Mammogram, right breast, cranio-caudal view. 53-year-old patient.
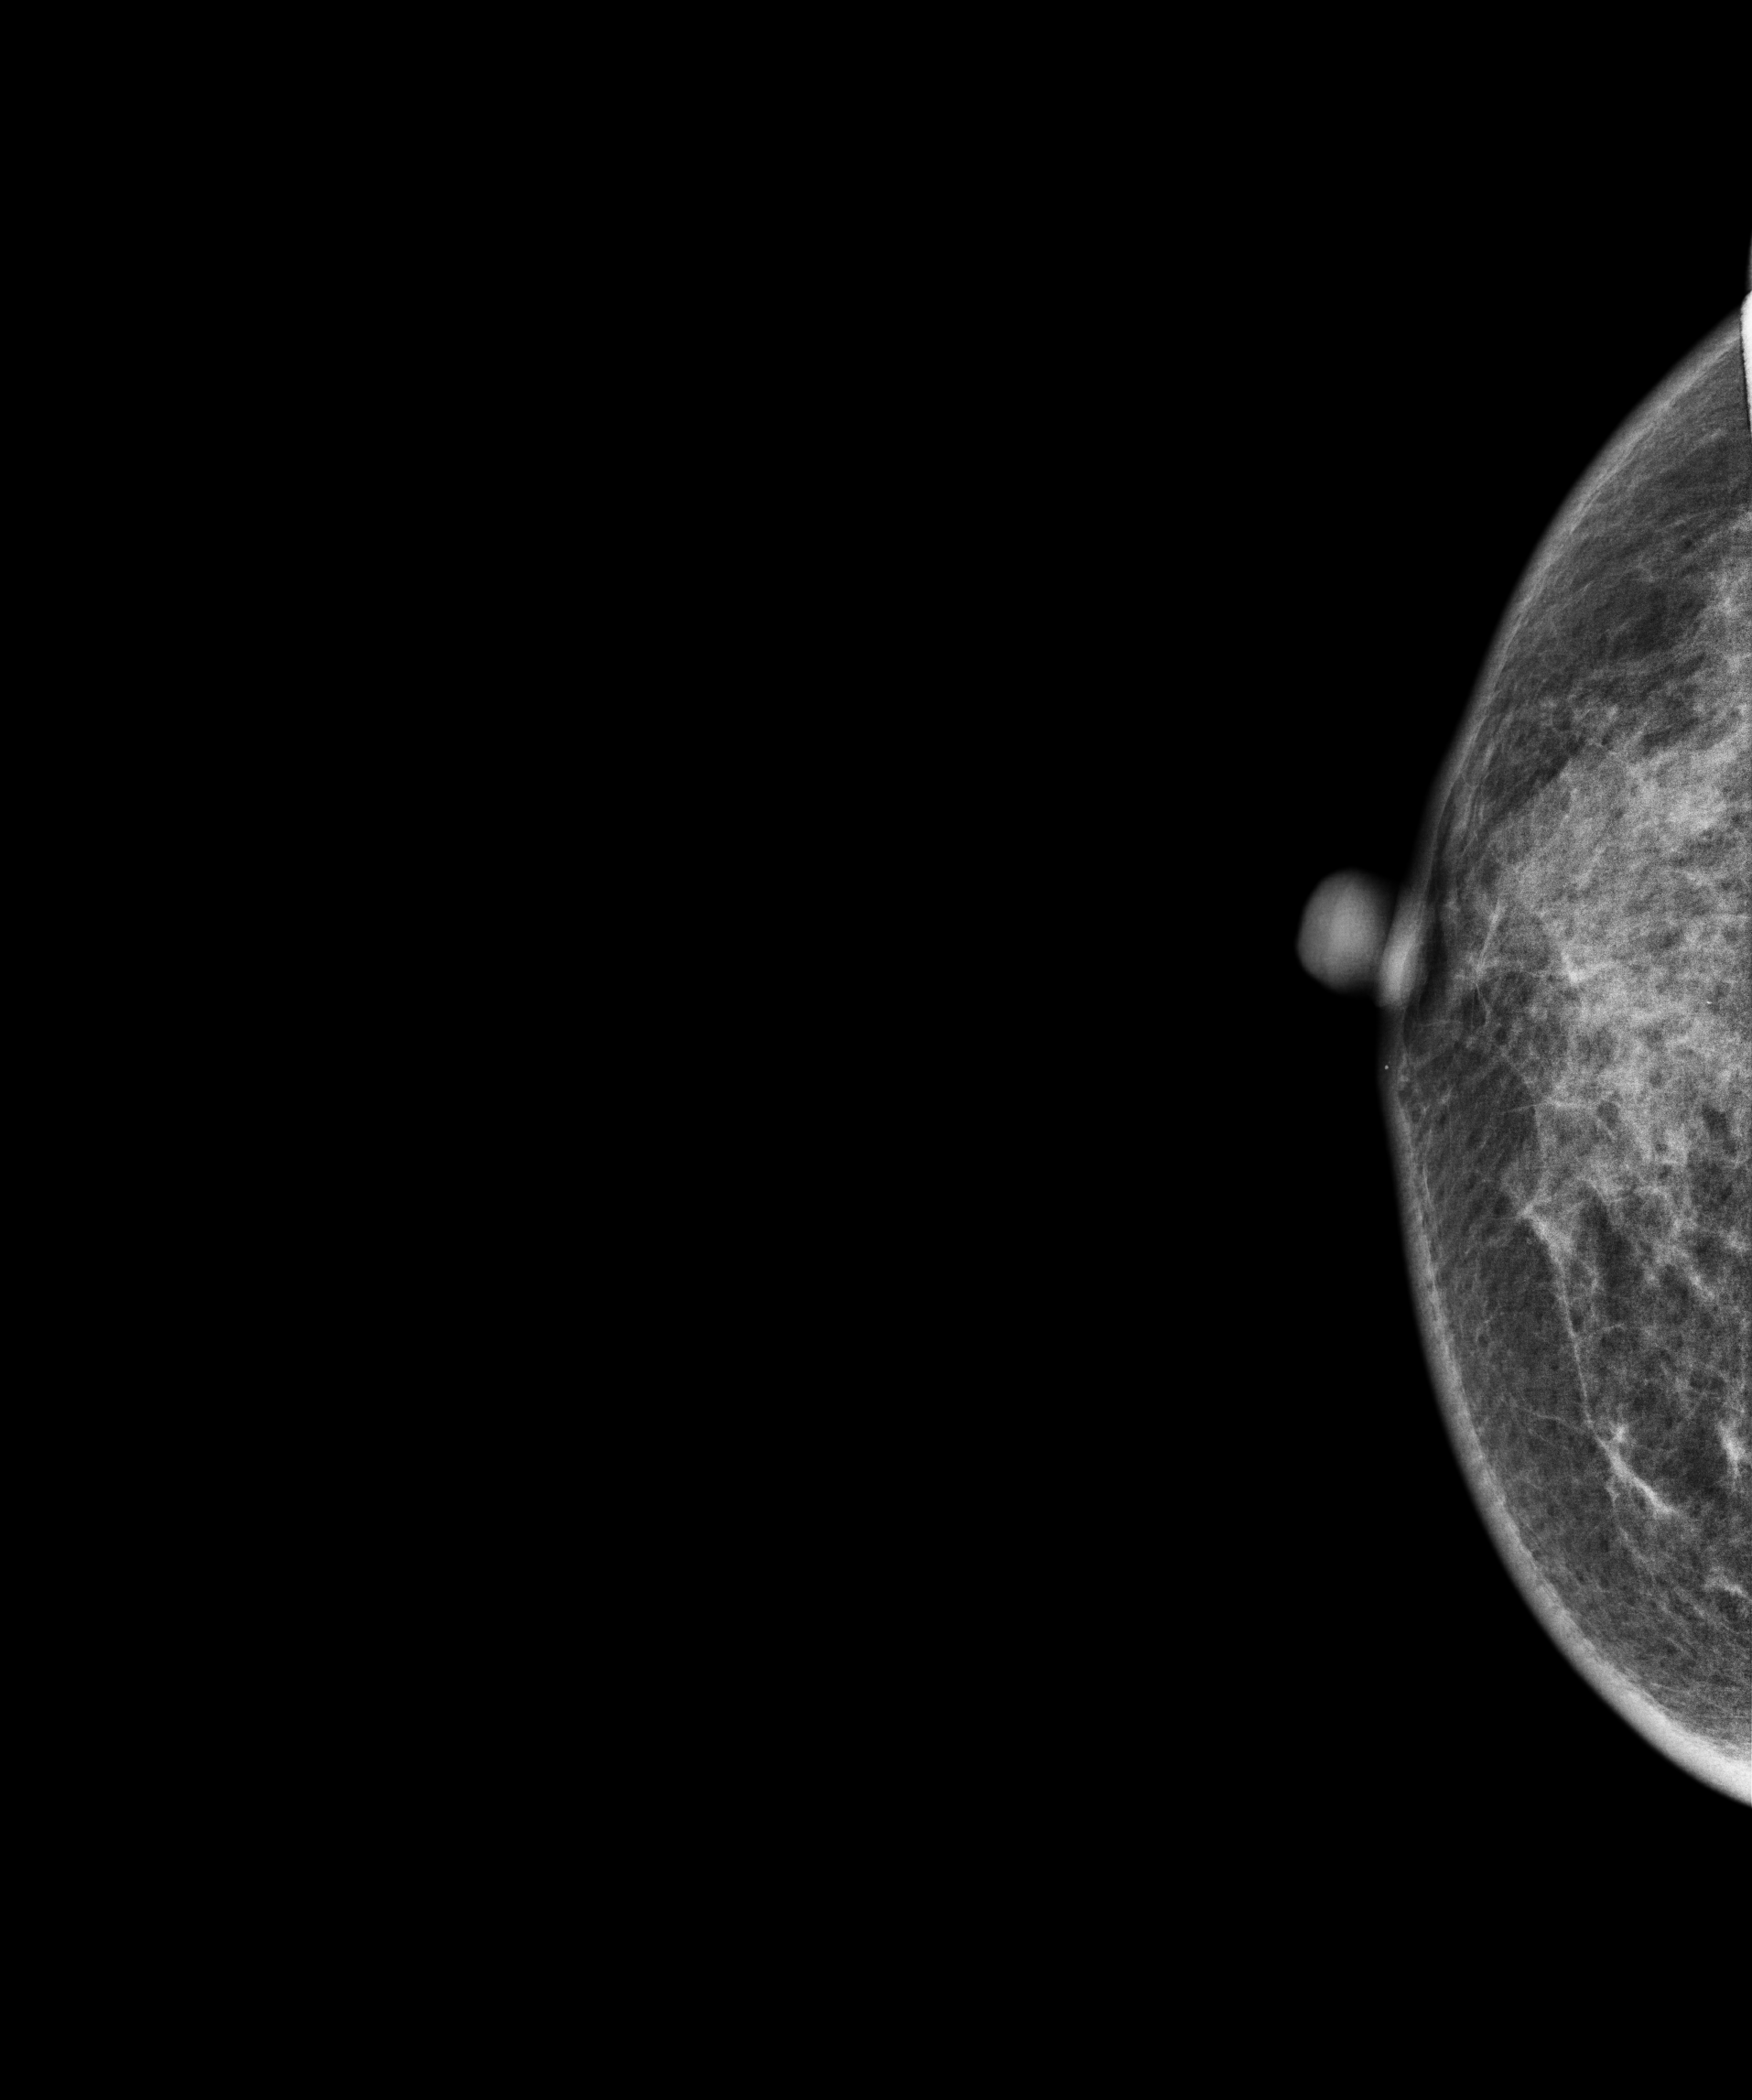
Contralateral breast — no documented abnormality on this side.